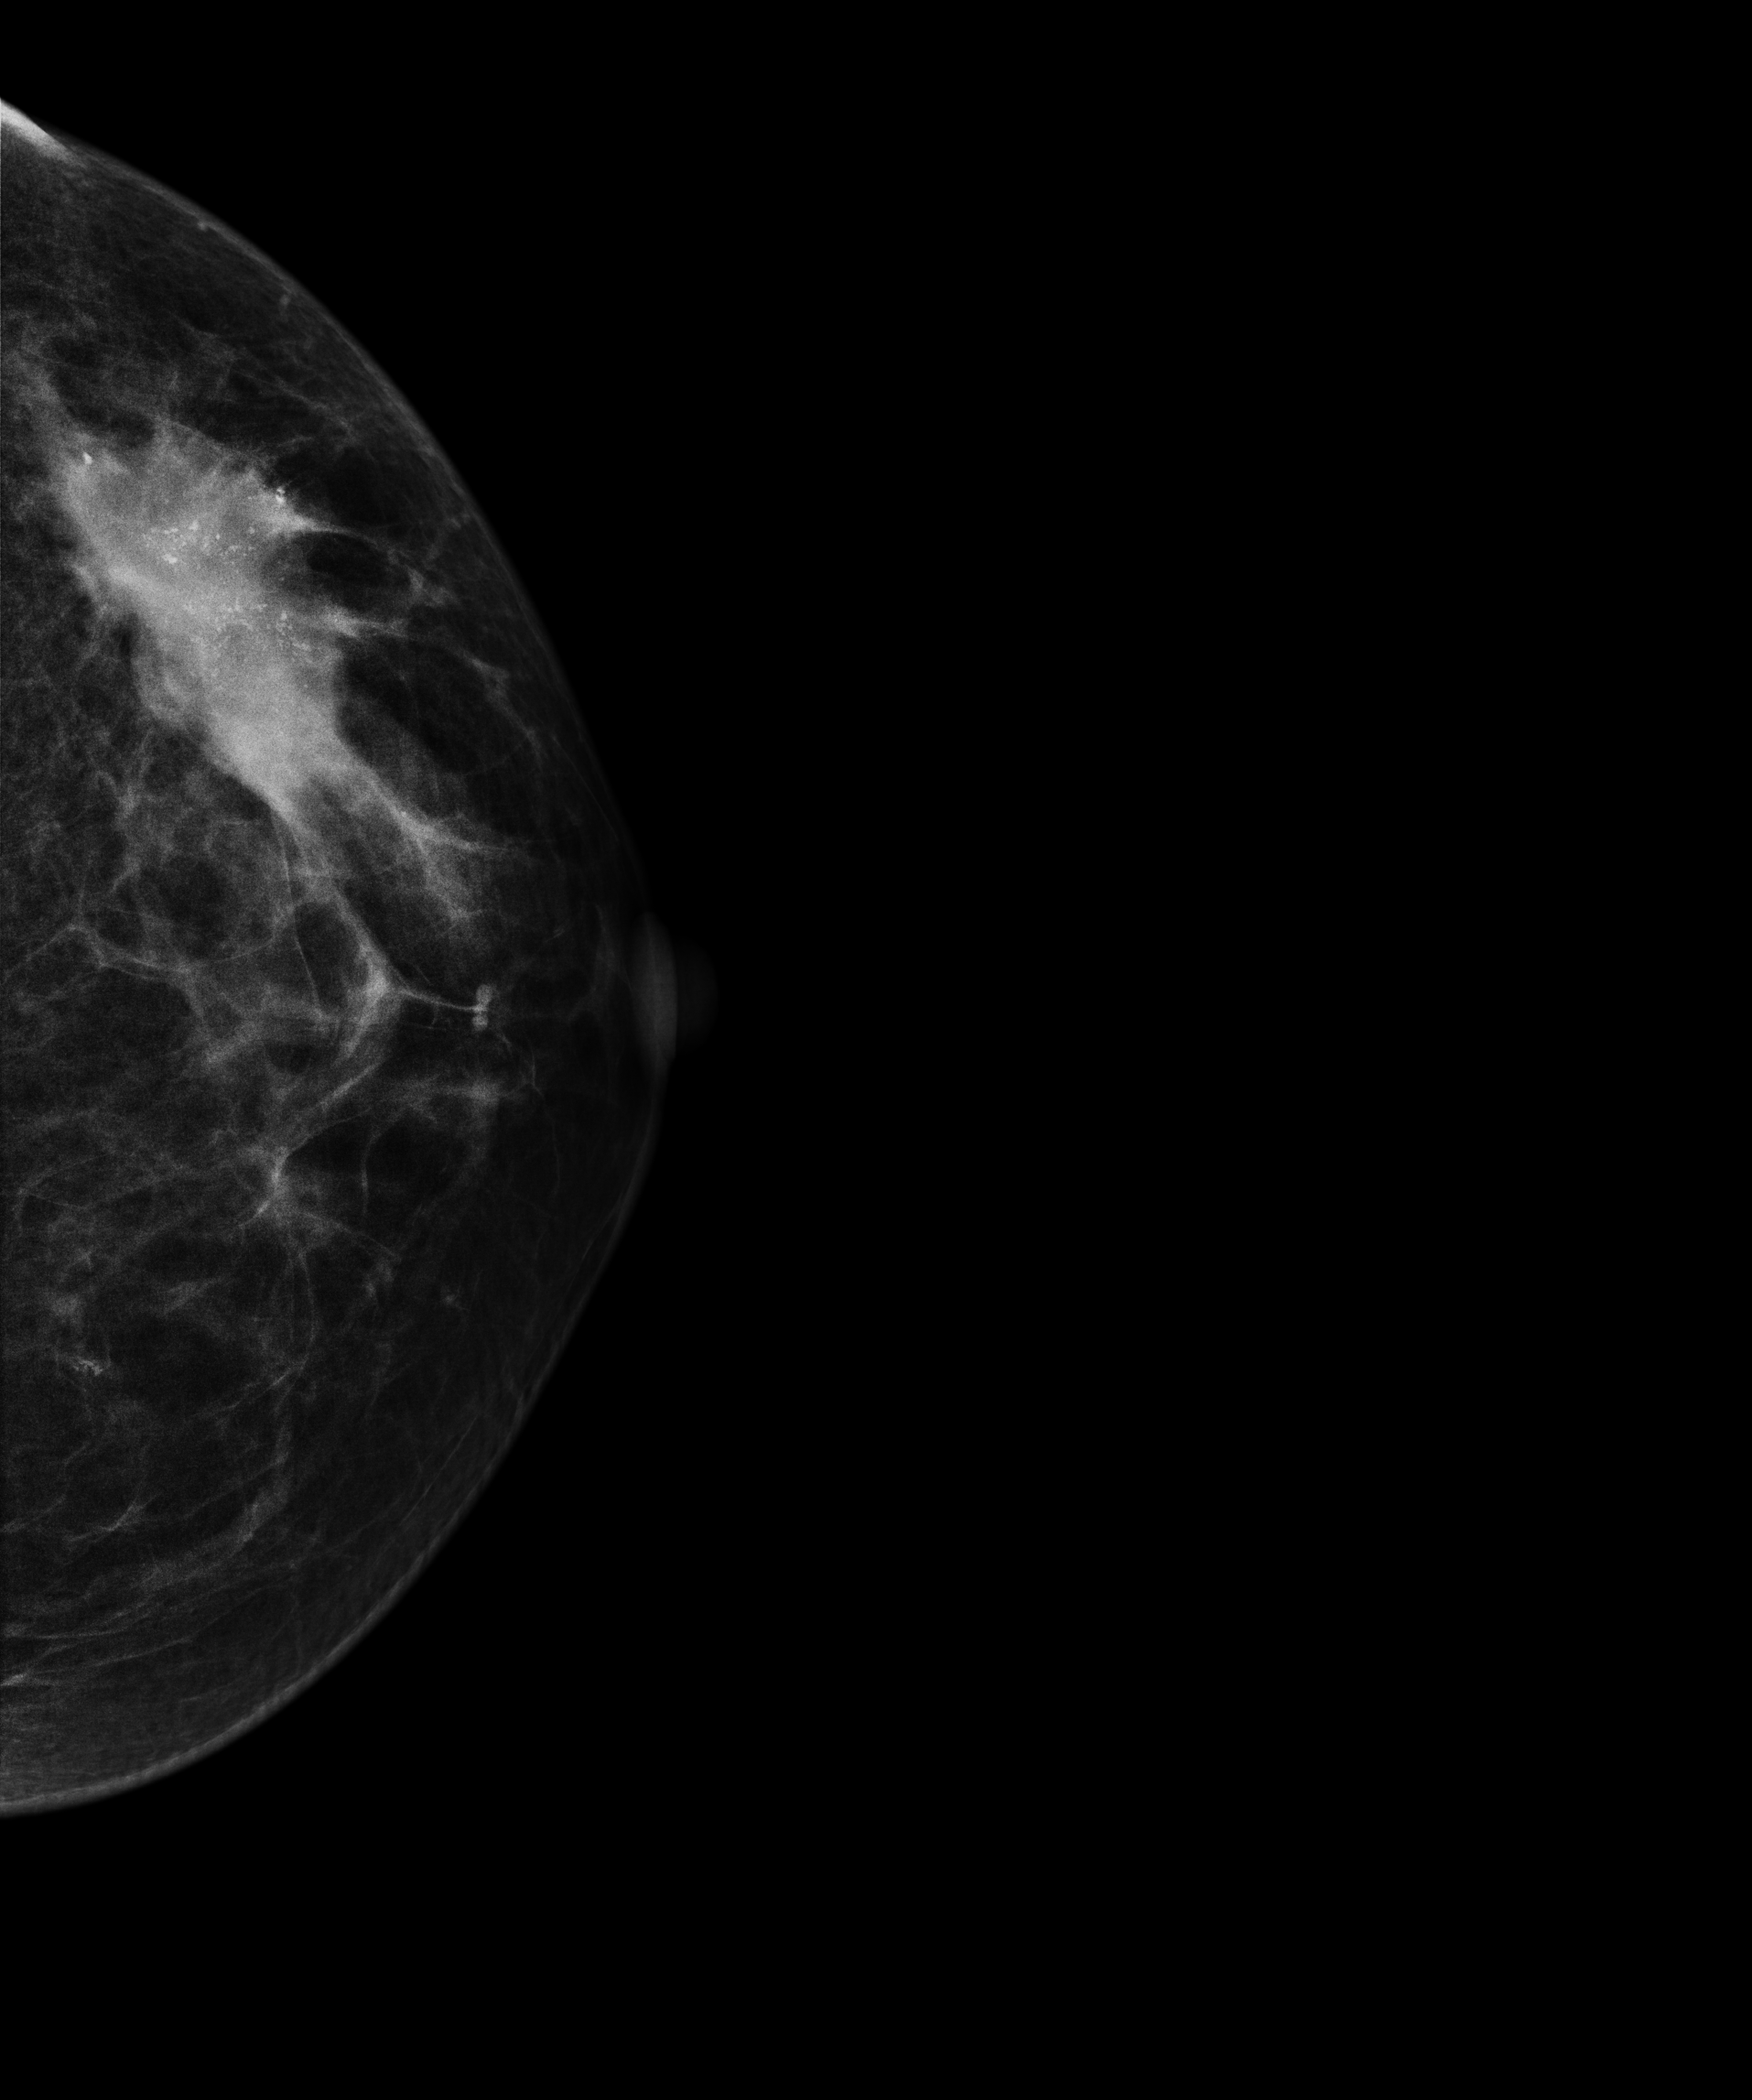
Mammogram, left breast, cranio-caudal view. 50 y/o patient.
This breast has a mass and calcifications, biopsy-confirmed malignant. Molecular subtype: HER2-enriched.